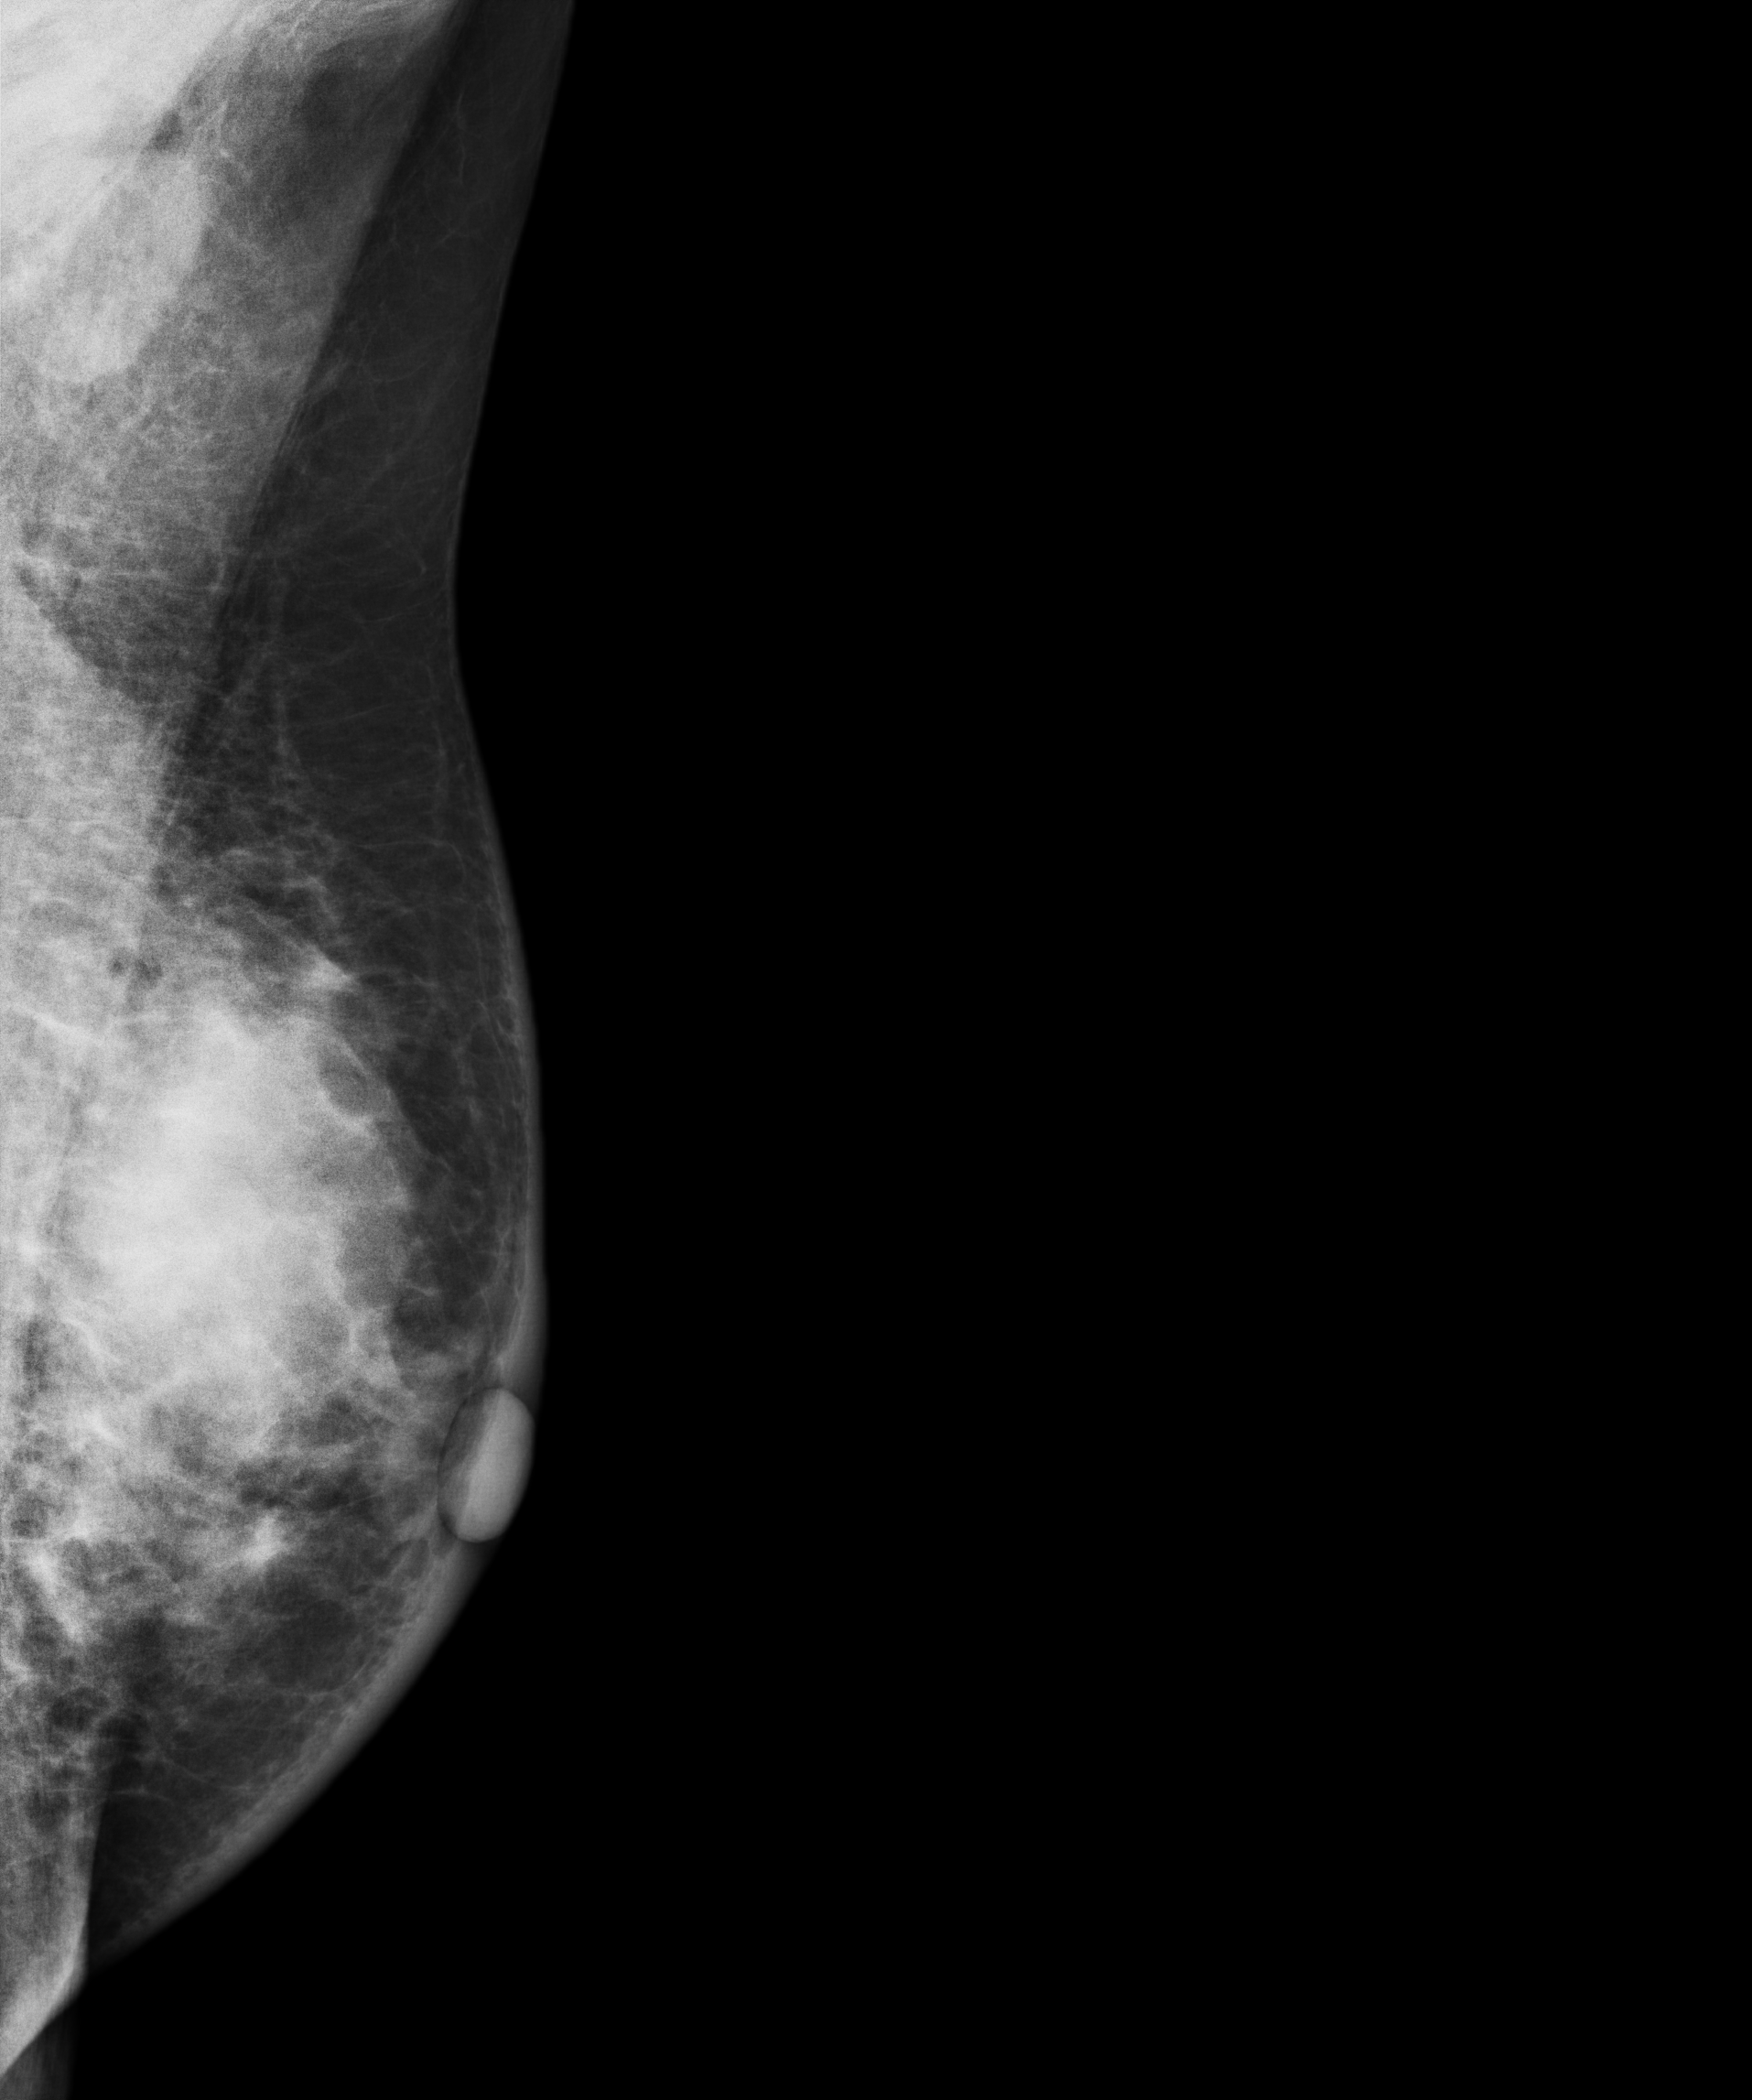
MLO mammogram of the left breast. 61 y/o patient.
This breast has a mass, biopsy-proven malignant. Molecular subtype: HER2-enriched.